Mammogram, left breast, medio-lateral oblique view. 56 y/o patient.
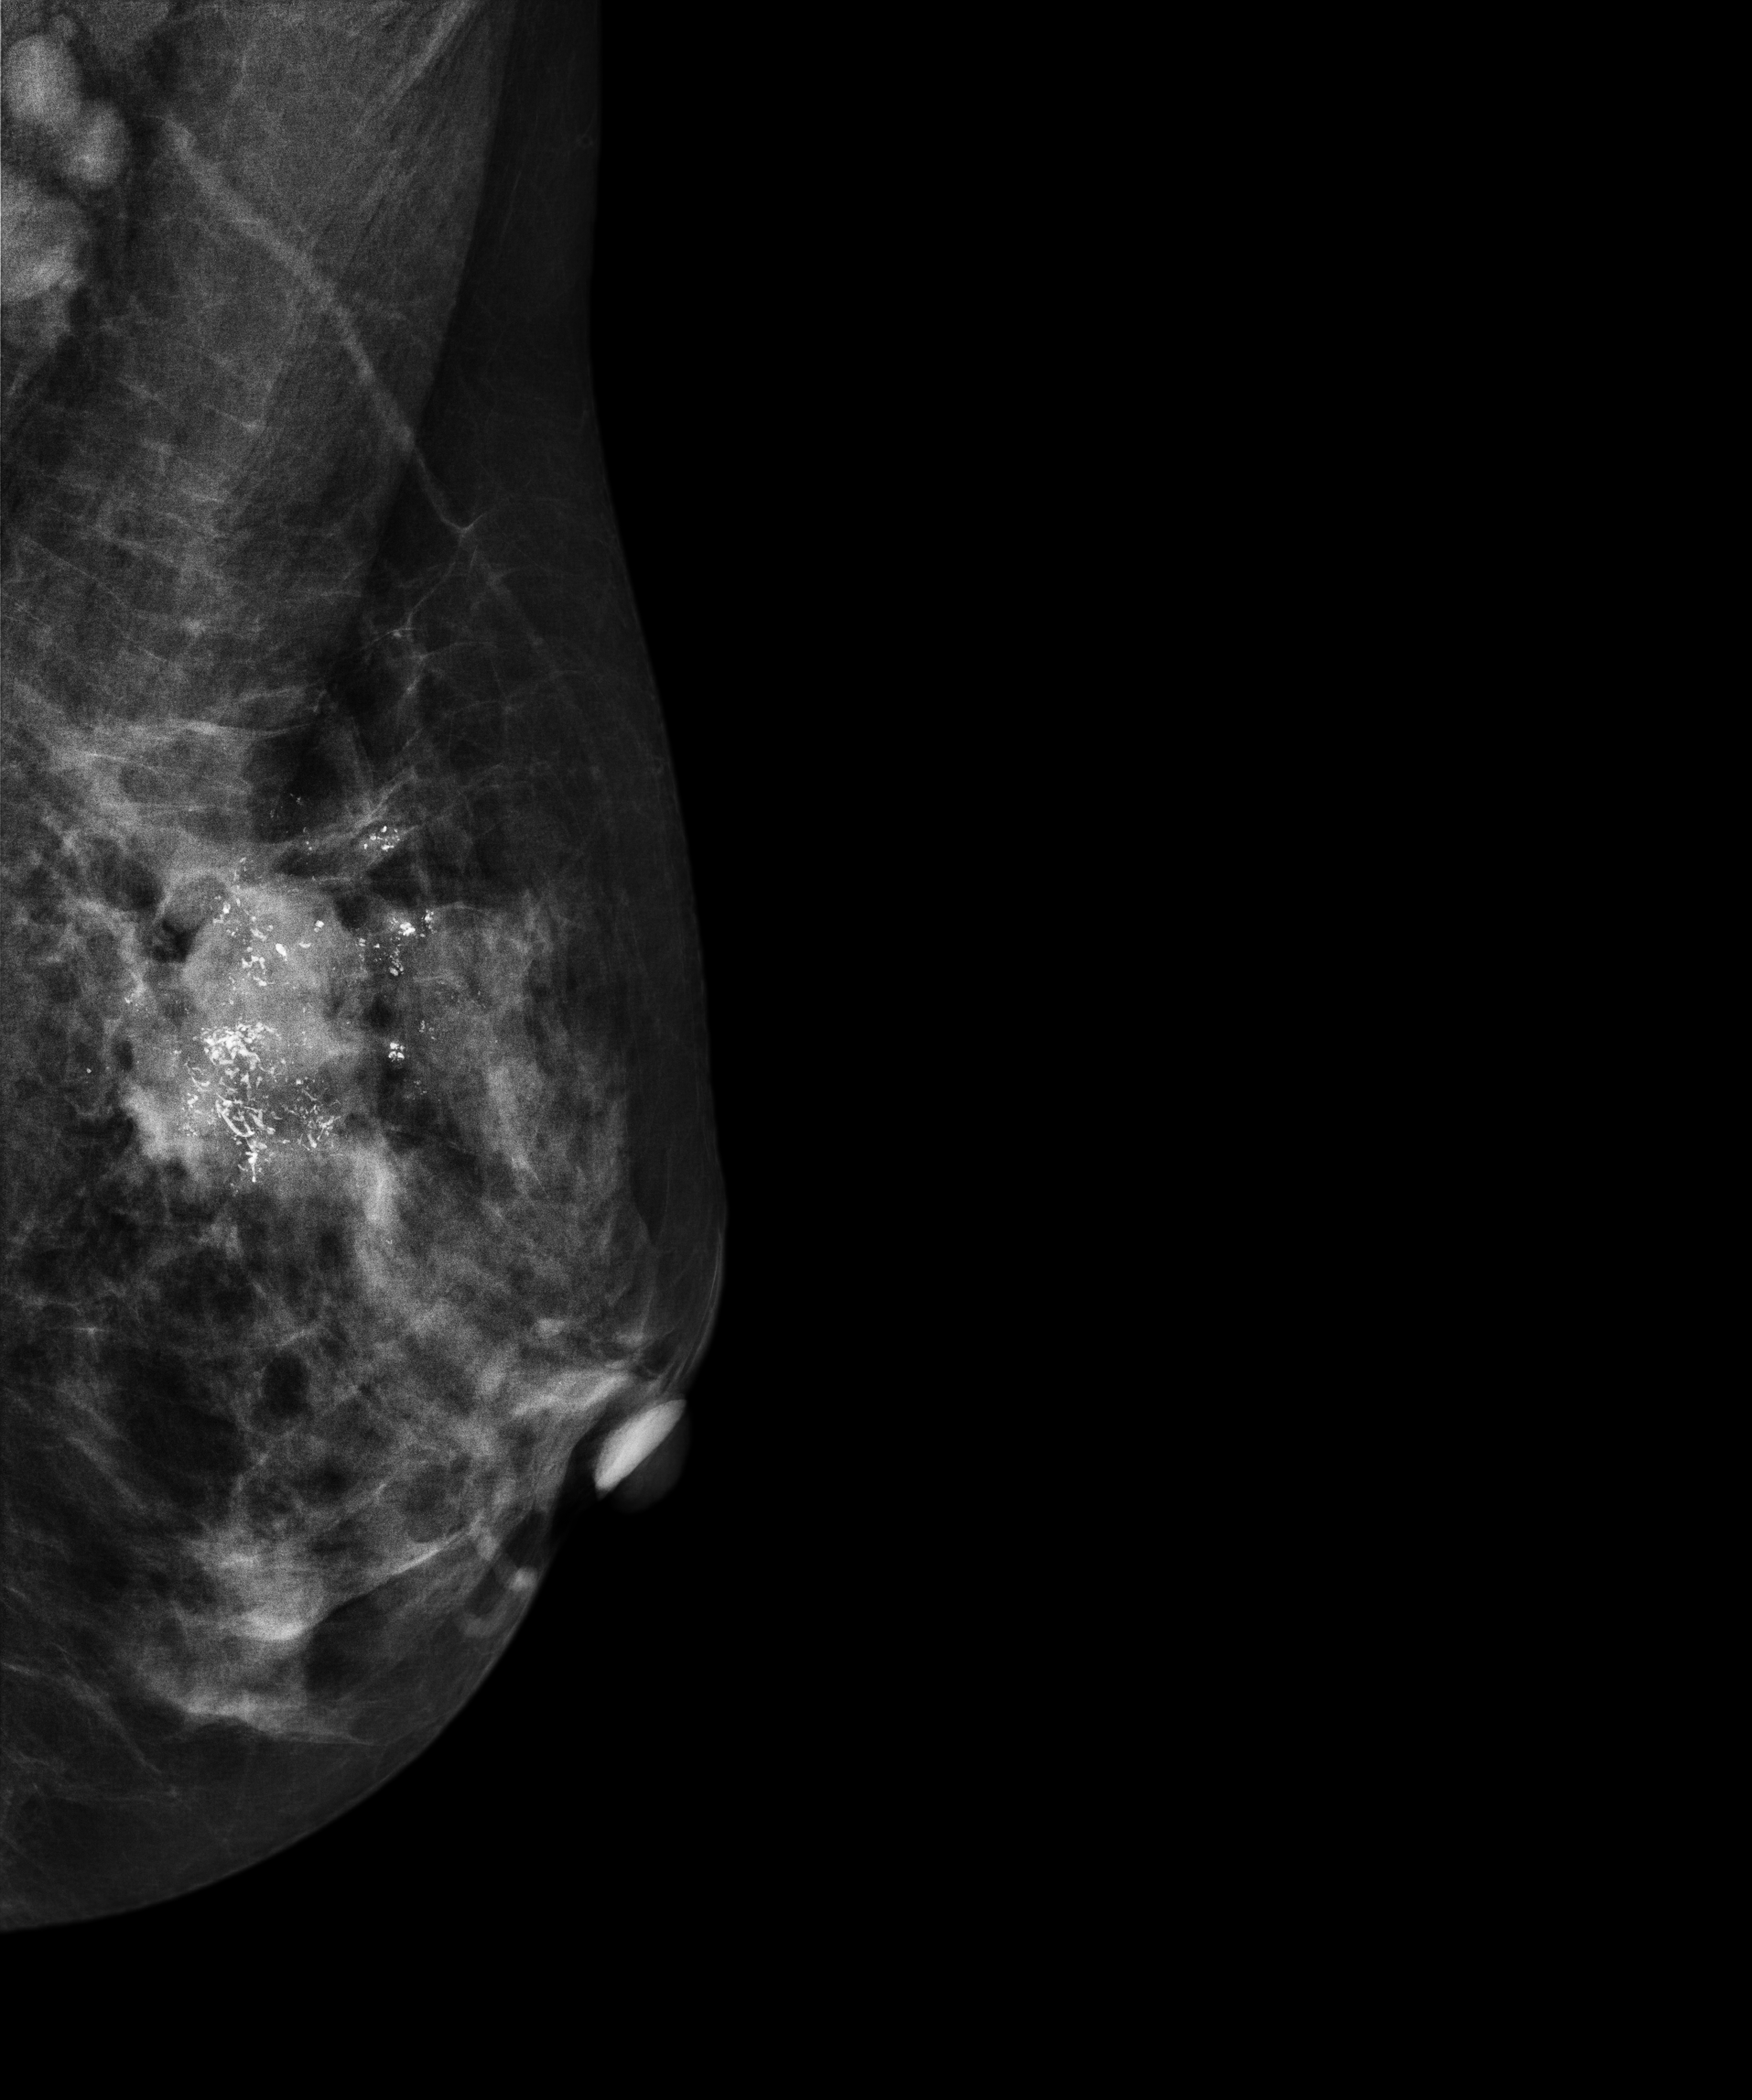
This breast has a mass and calcifications, biopsy-proven malignant. Molecular subtype: HER2-enriched.